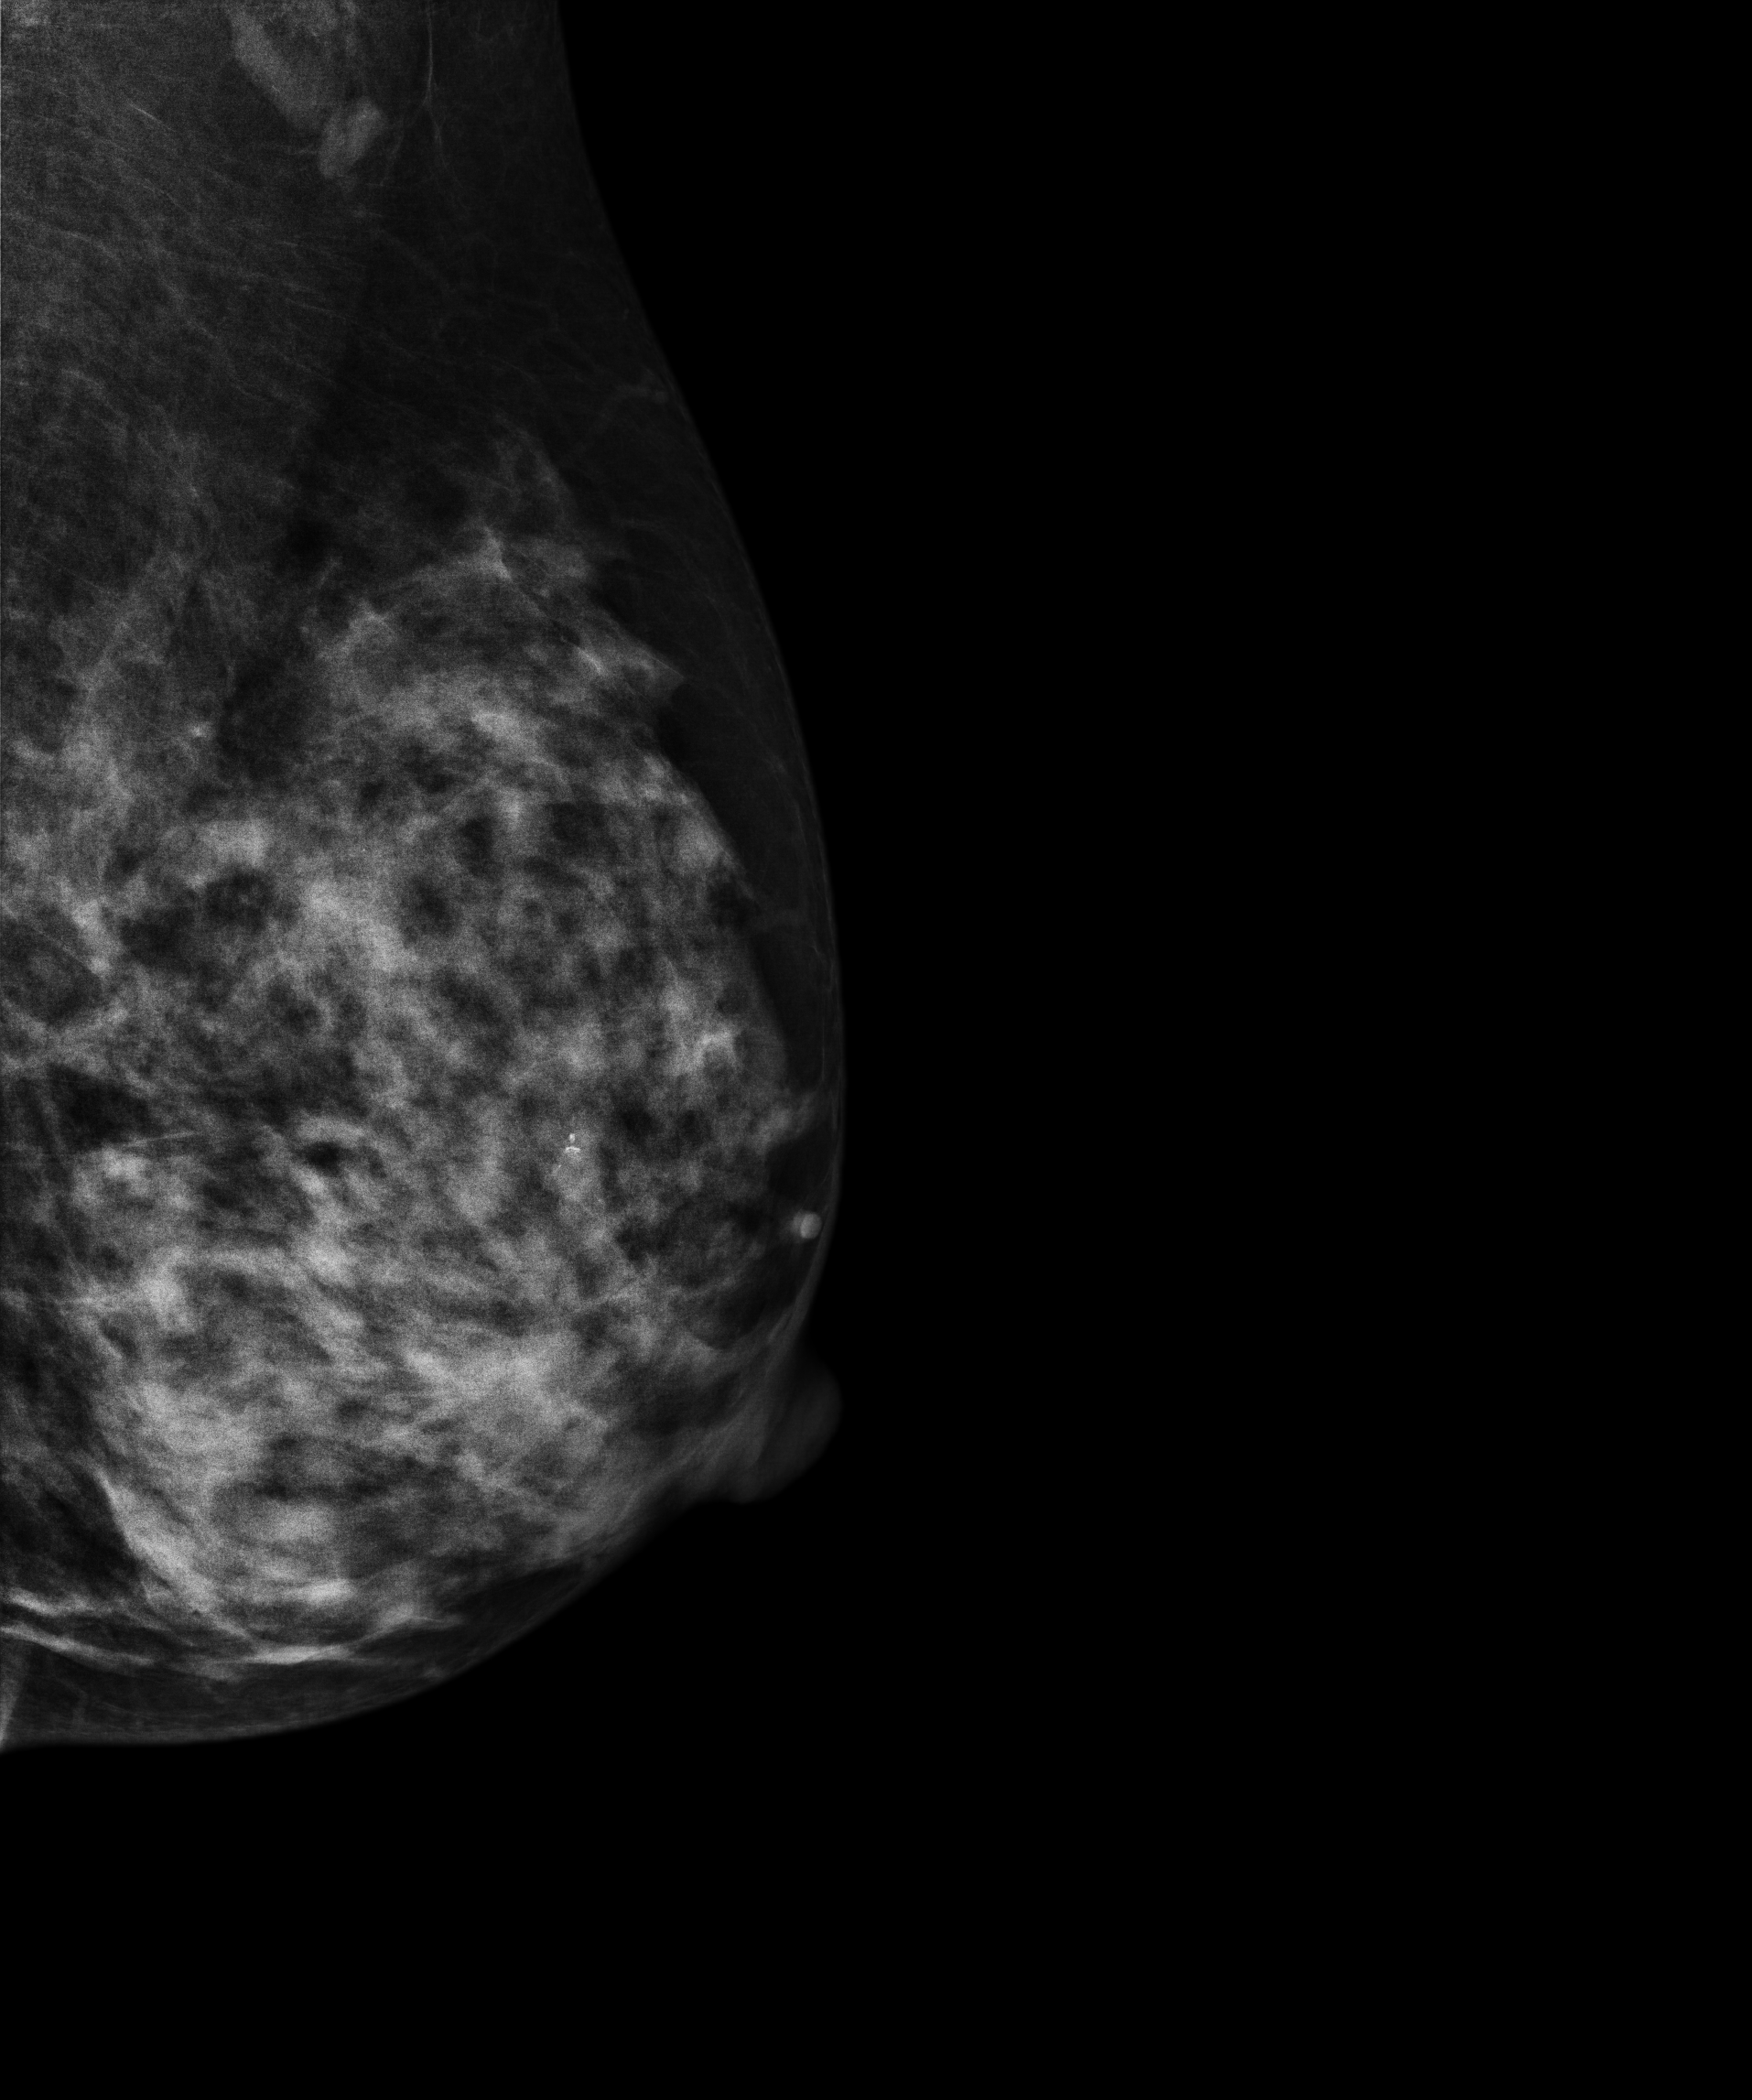
Digital mammography. Left breast, medio-lateral oblique projection. 40 y/o patient.
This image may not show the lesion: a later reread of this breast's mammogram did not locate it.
This breast has calcifications, biopsy-confirmed benign.